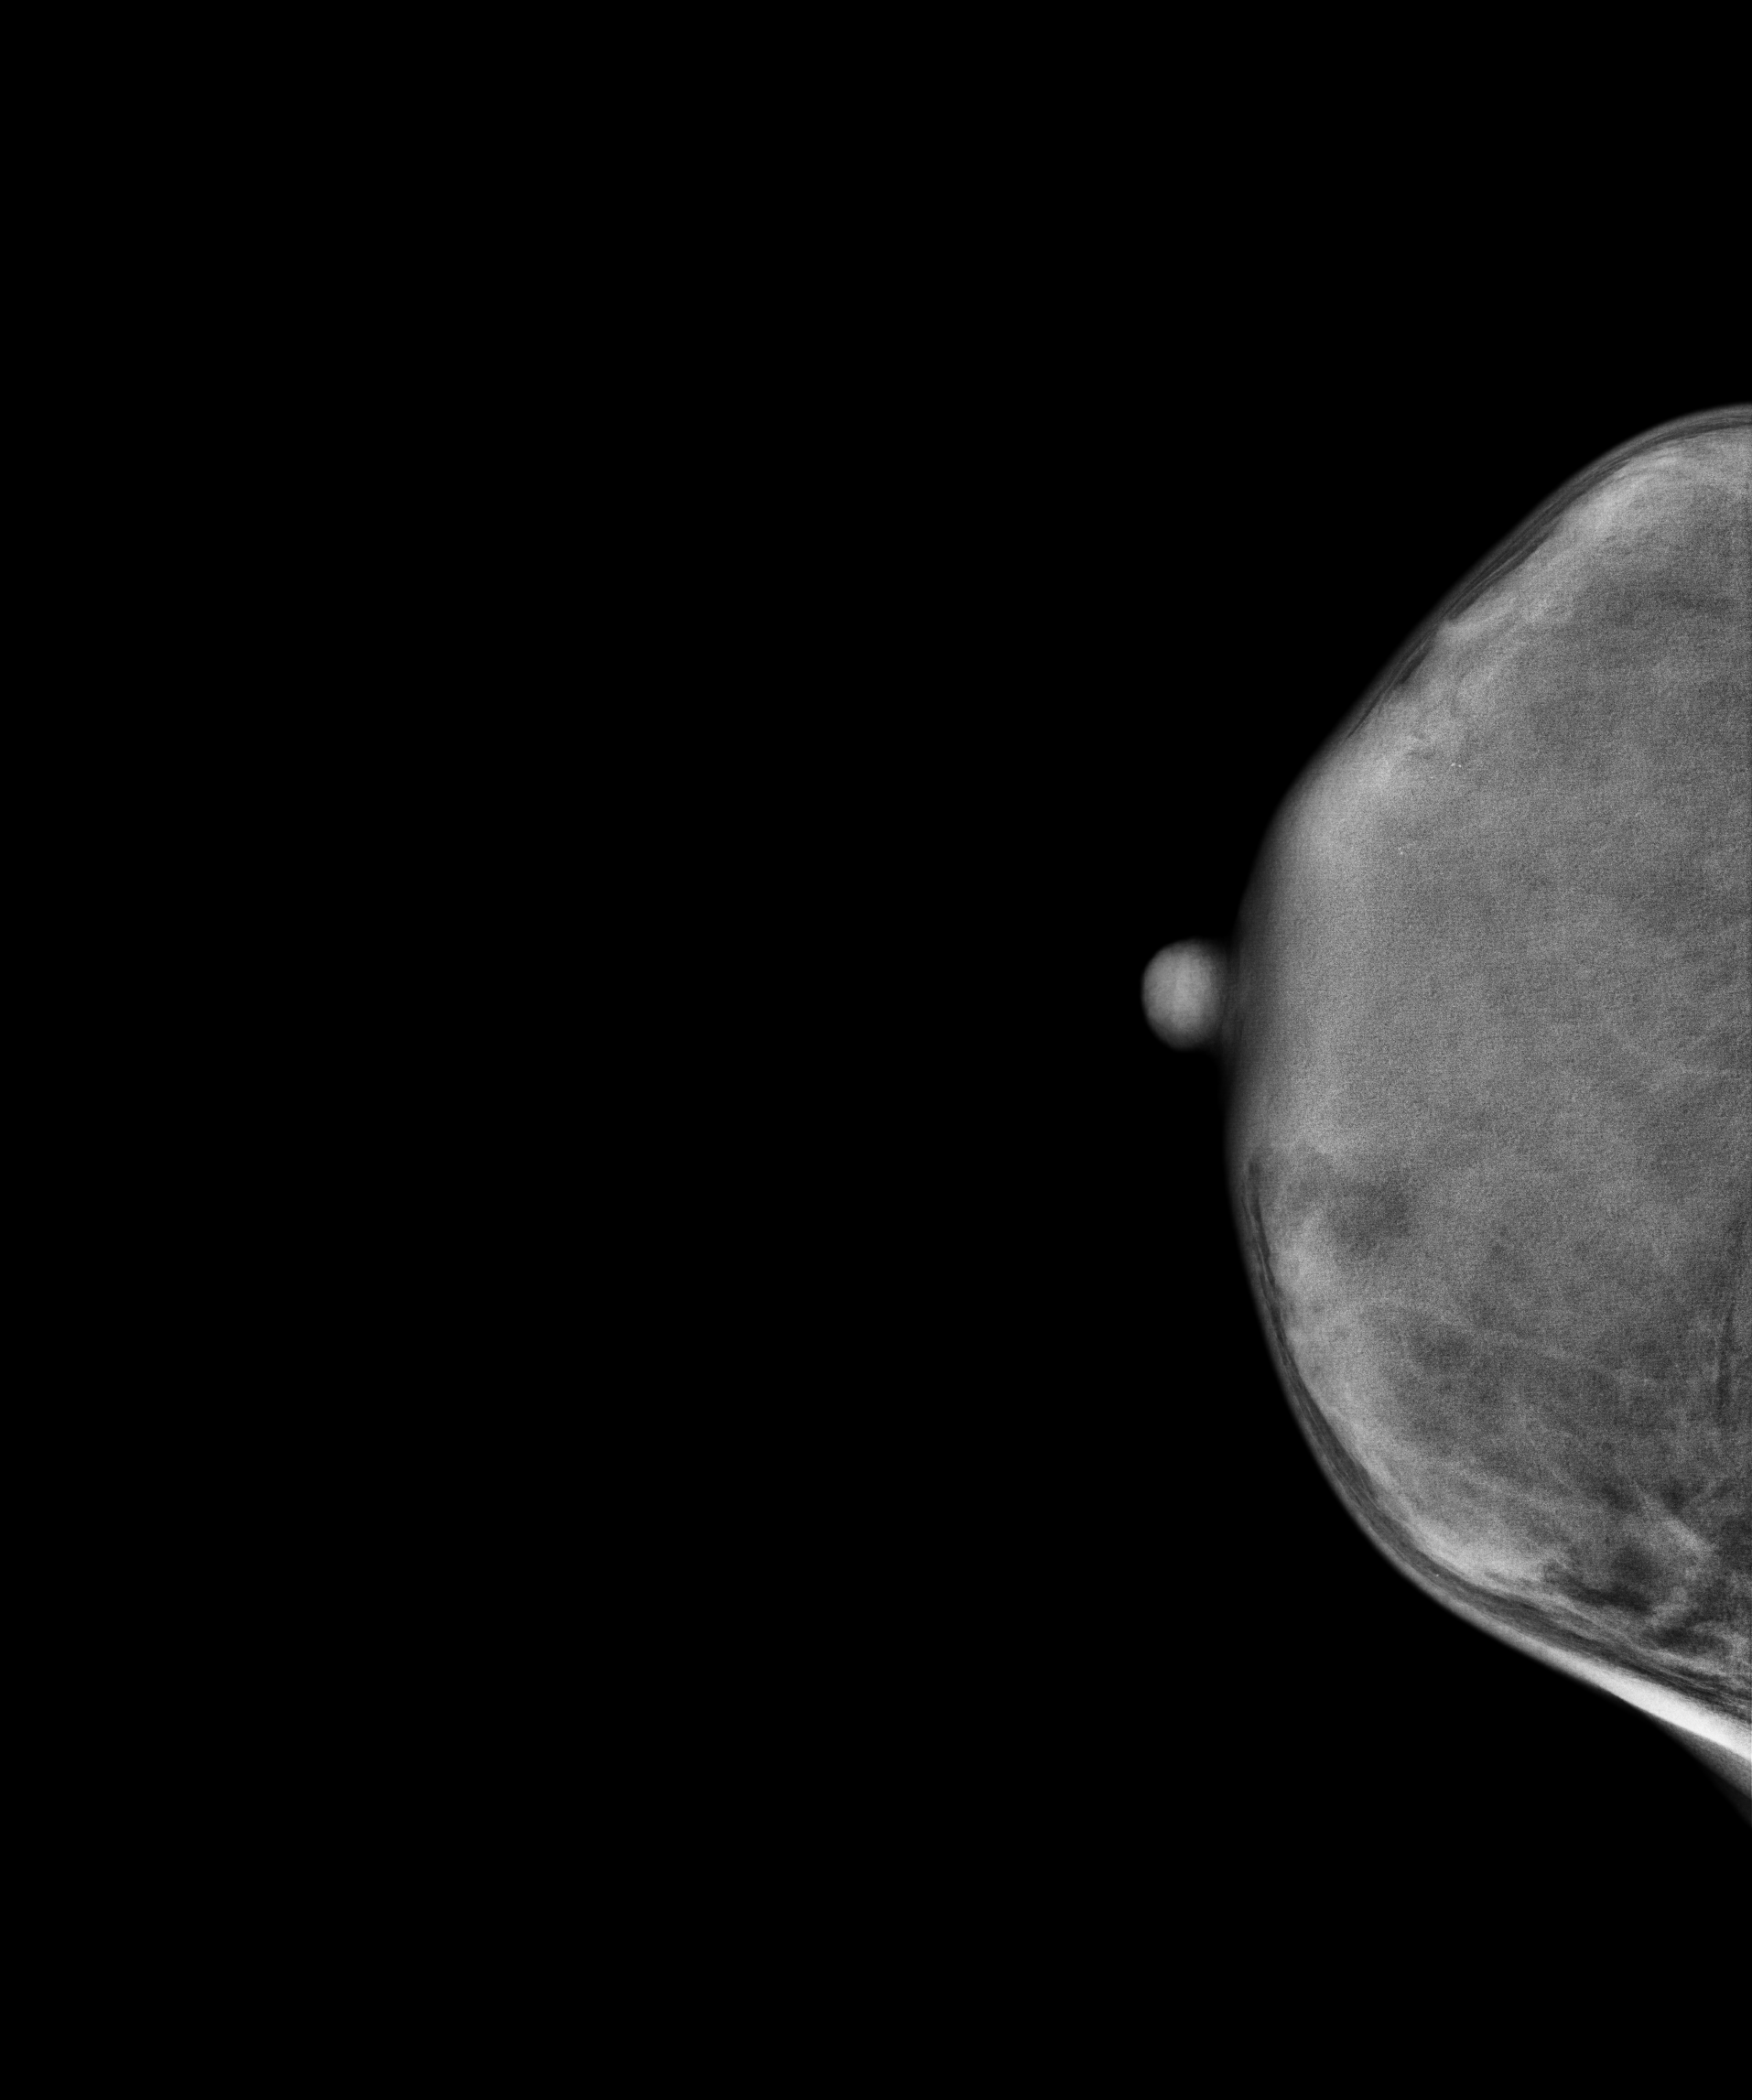
Right-breast mammogram, CC. 35-year-old patient.
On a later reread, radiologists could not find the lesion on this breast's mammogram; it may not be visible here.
This breast has calcifications, histologically confirmed malignant. Molecular subtype: luminal B.